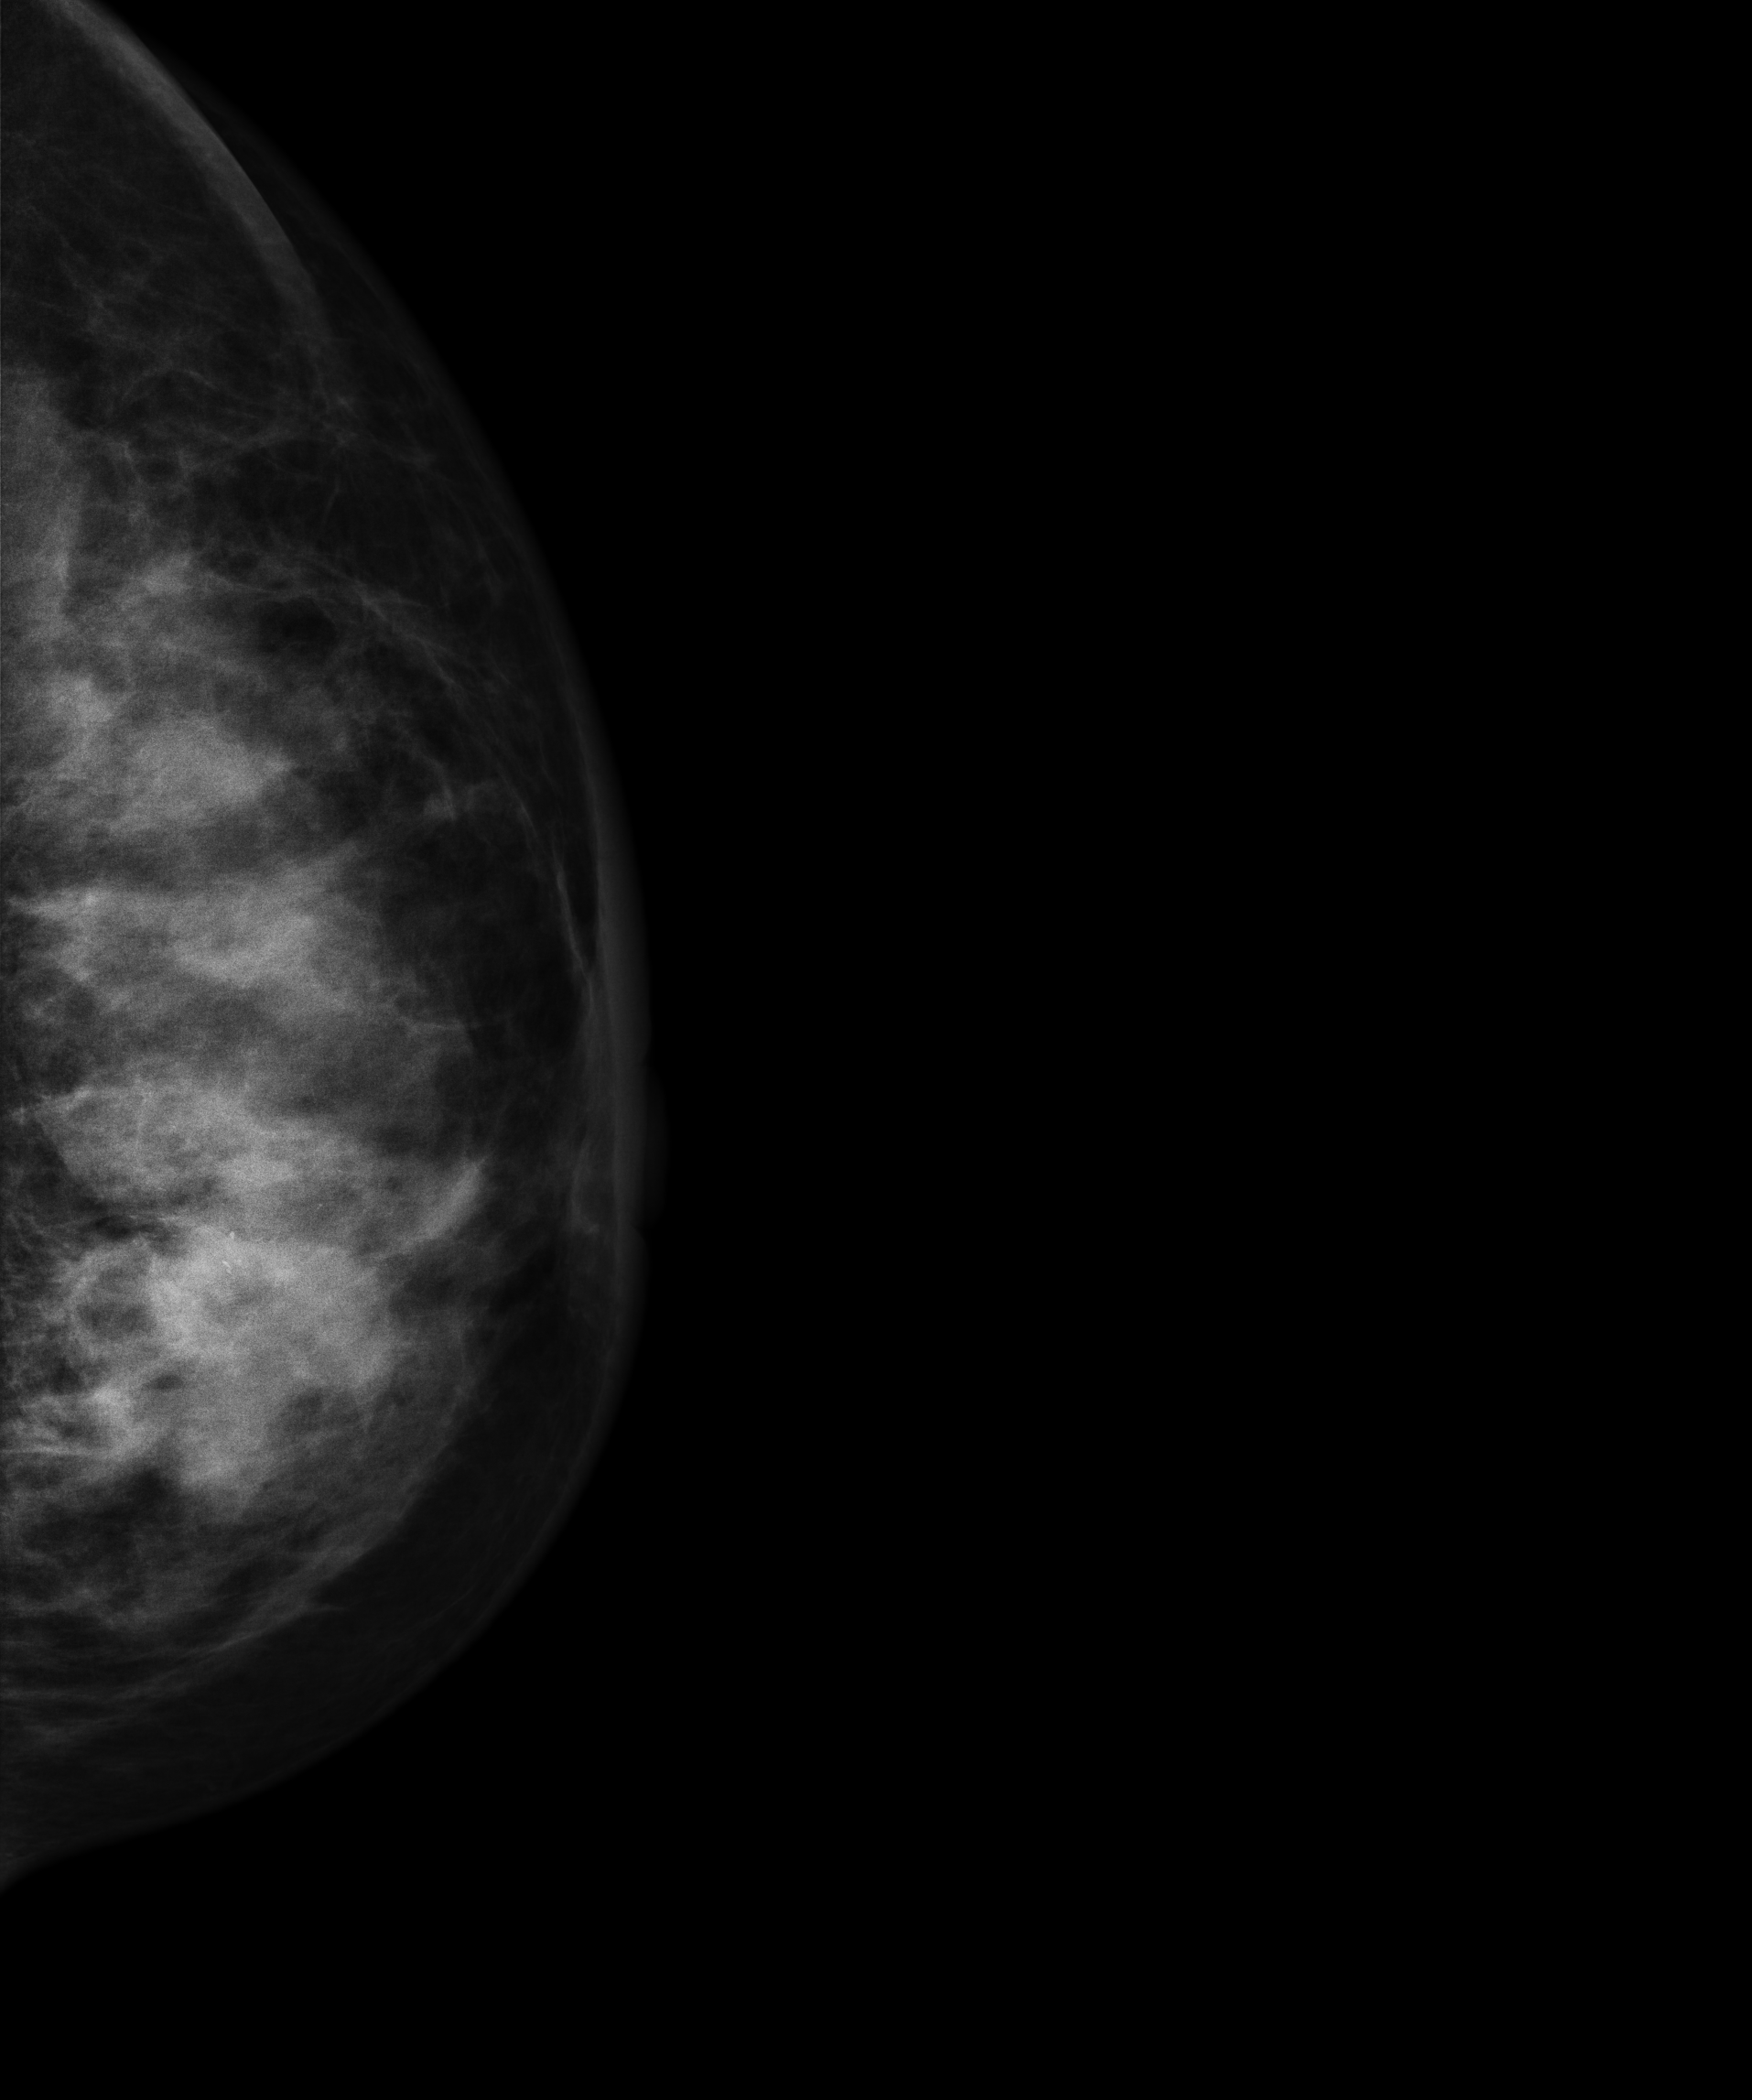
Left-breast mammogram, CC. Patient age 43.
This breast has a mass and calcifications, biopsy-confirmed malignant. Molecular subtype: HER2-enriched.